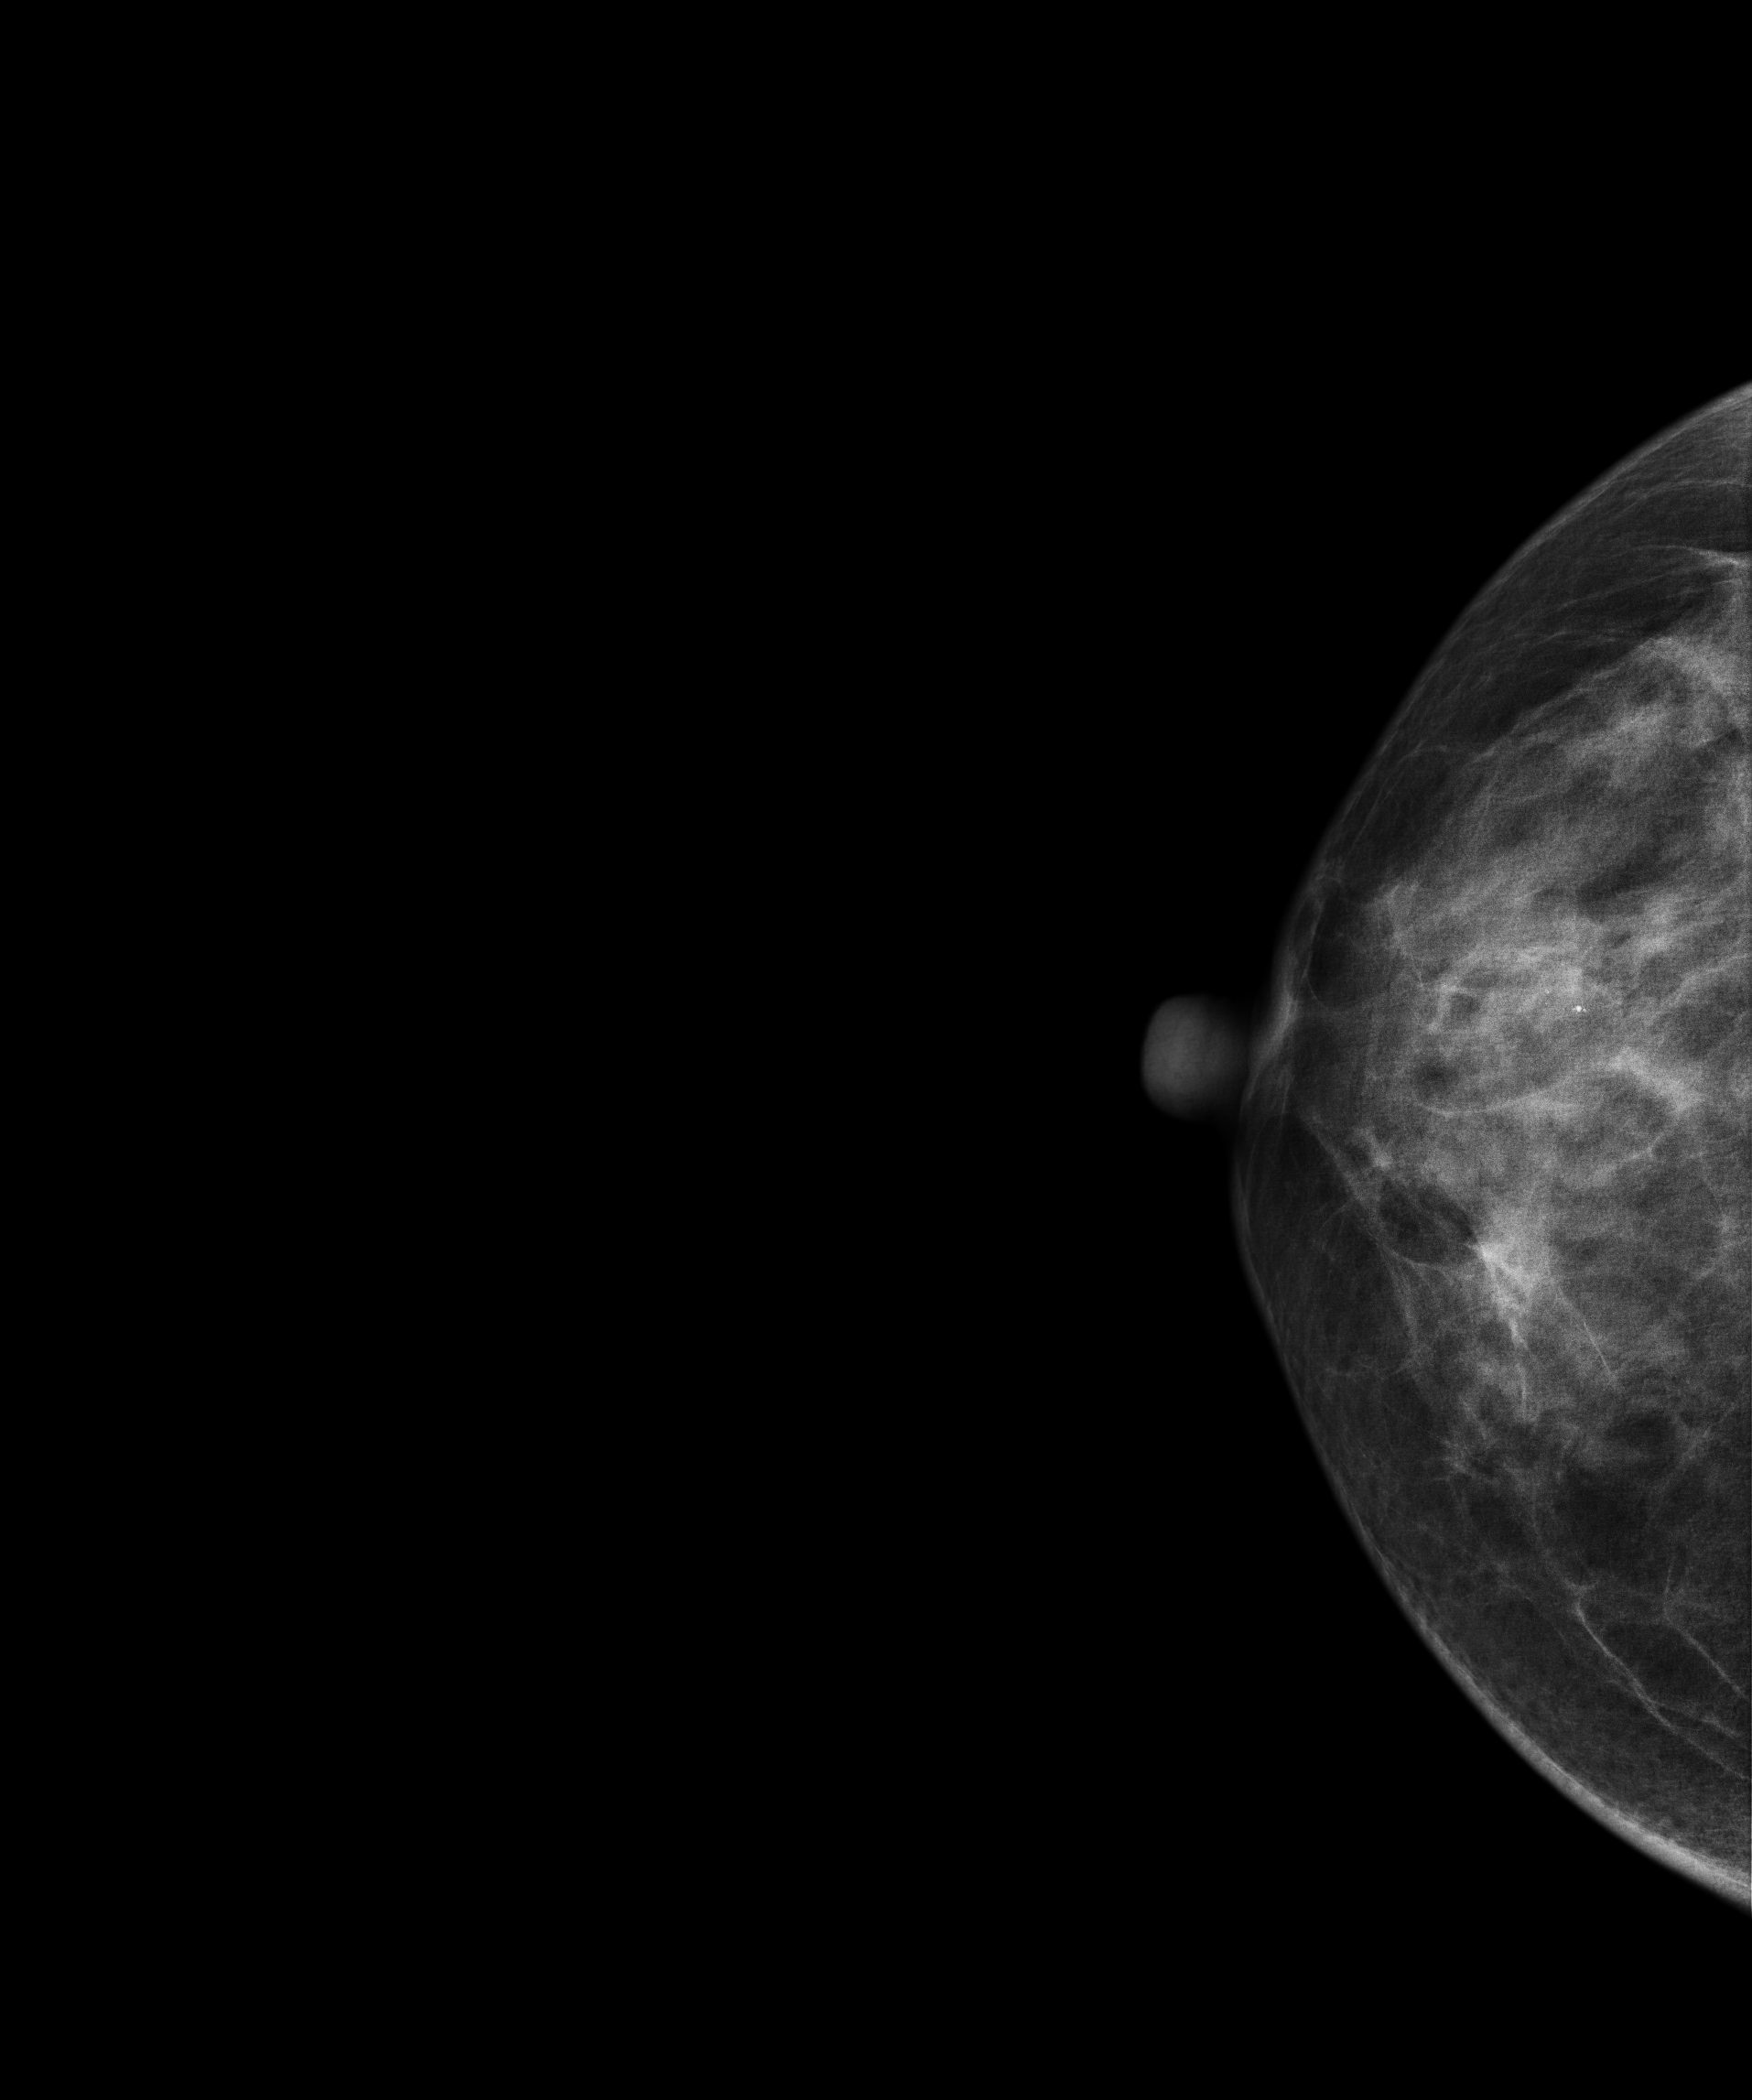
Digital mammography. Right breast, cranio-caudal projection. 53-year-old patient.
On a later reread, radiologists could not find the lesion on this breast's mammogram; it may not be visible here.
This breast has a mass and calcifications, biopsy-confirmed malignant.